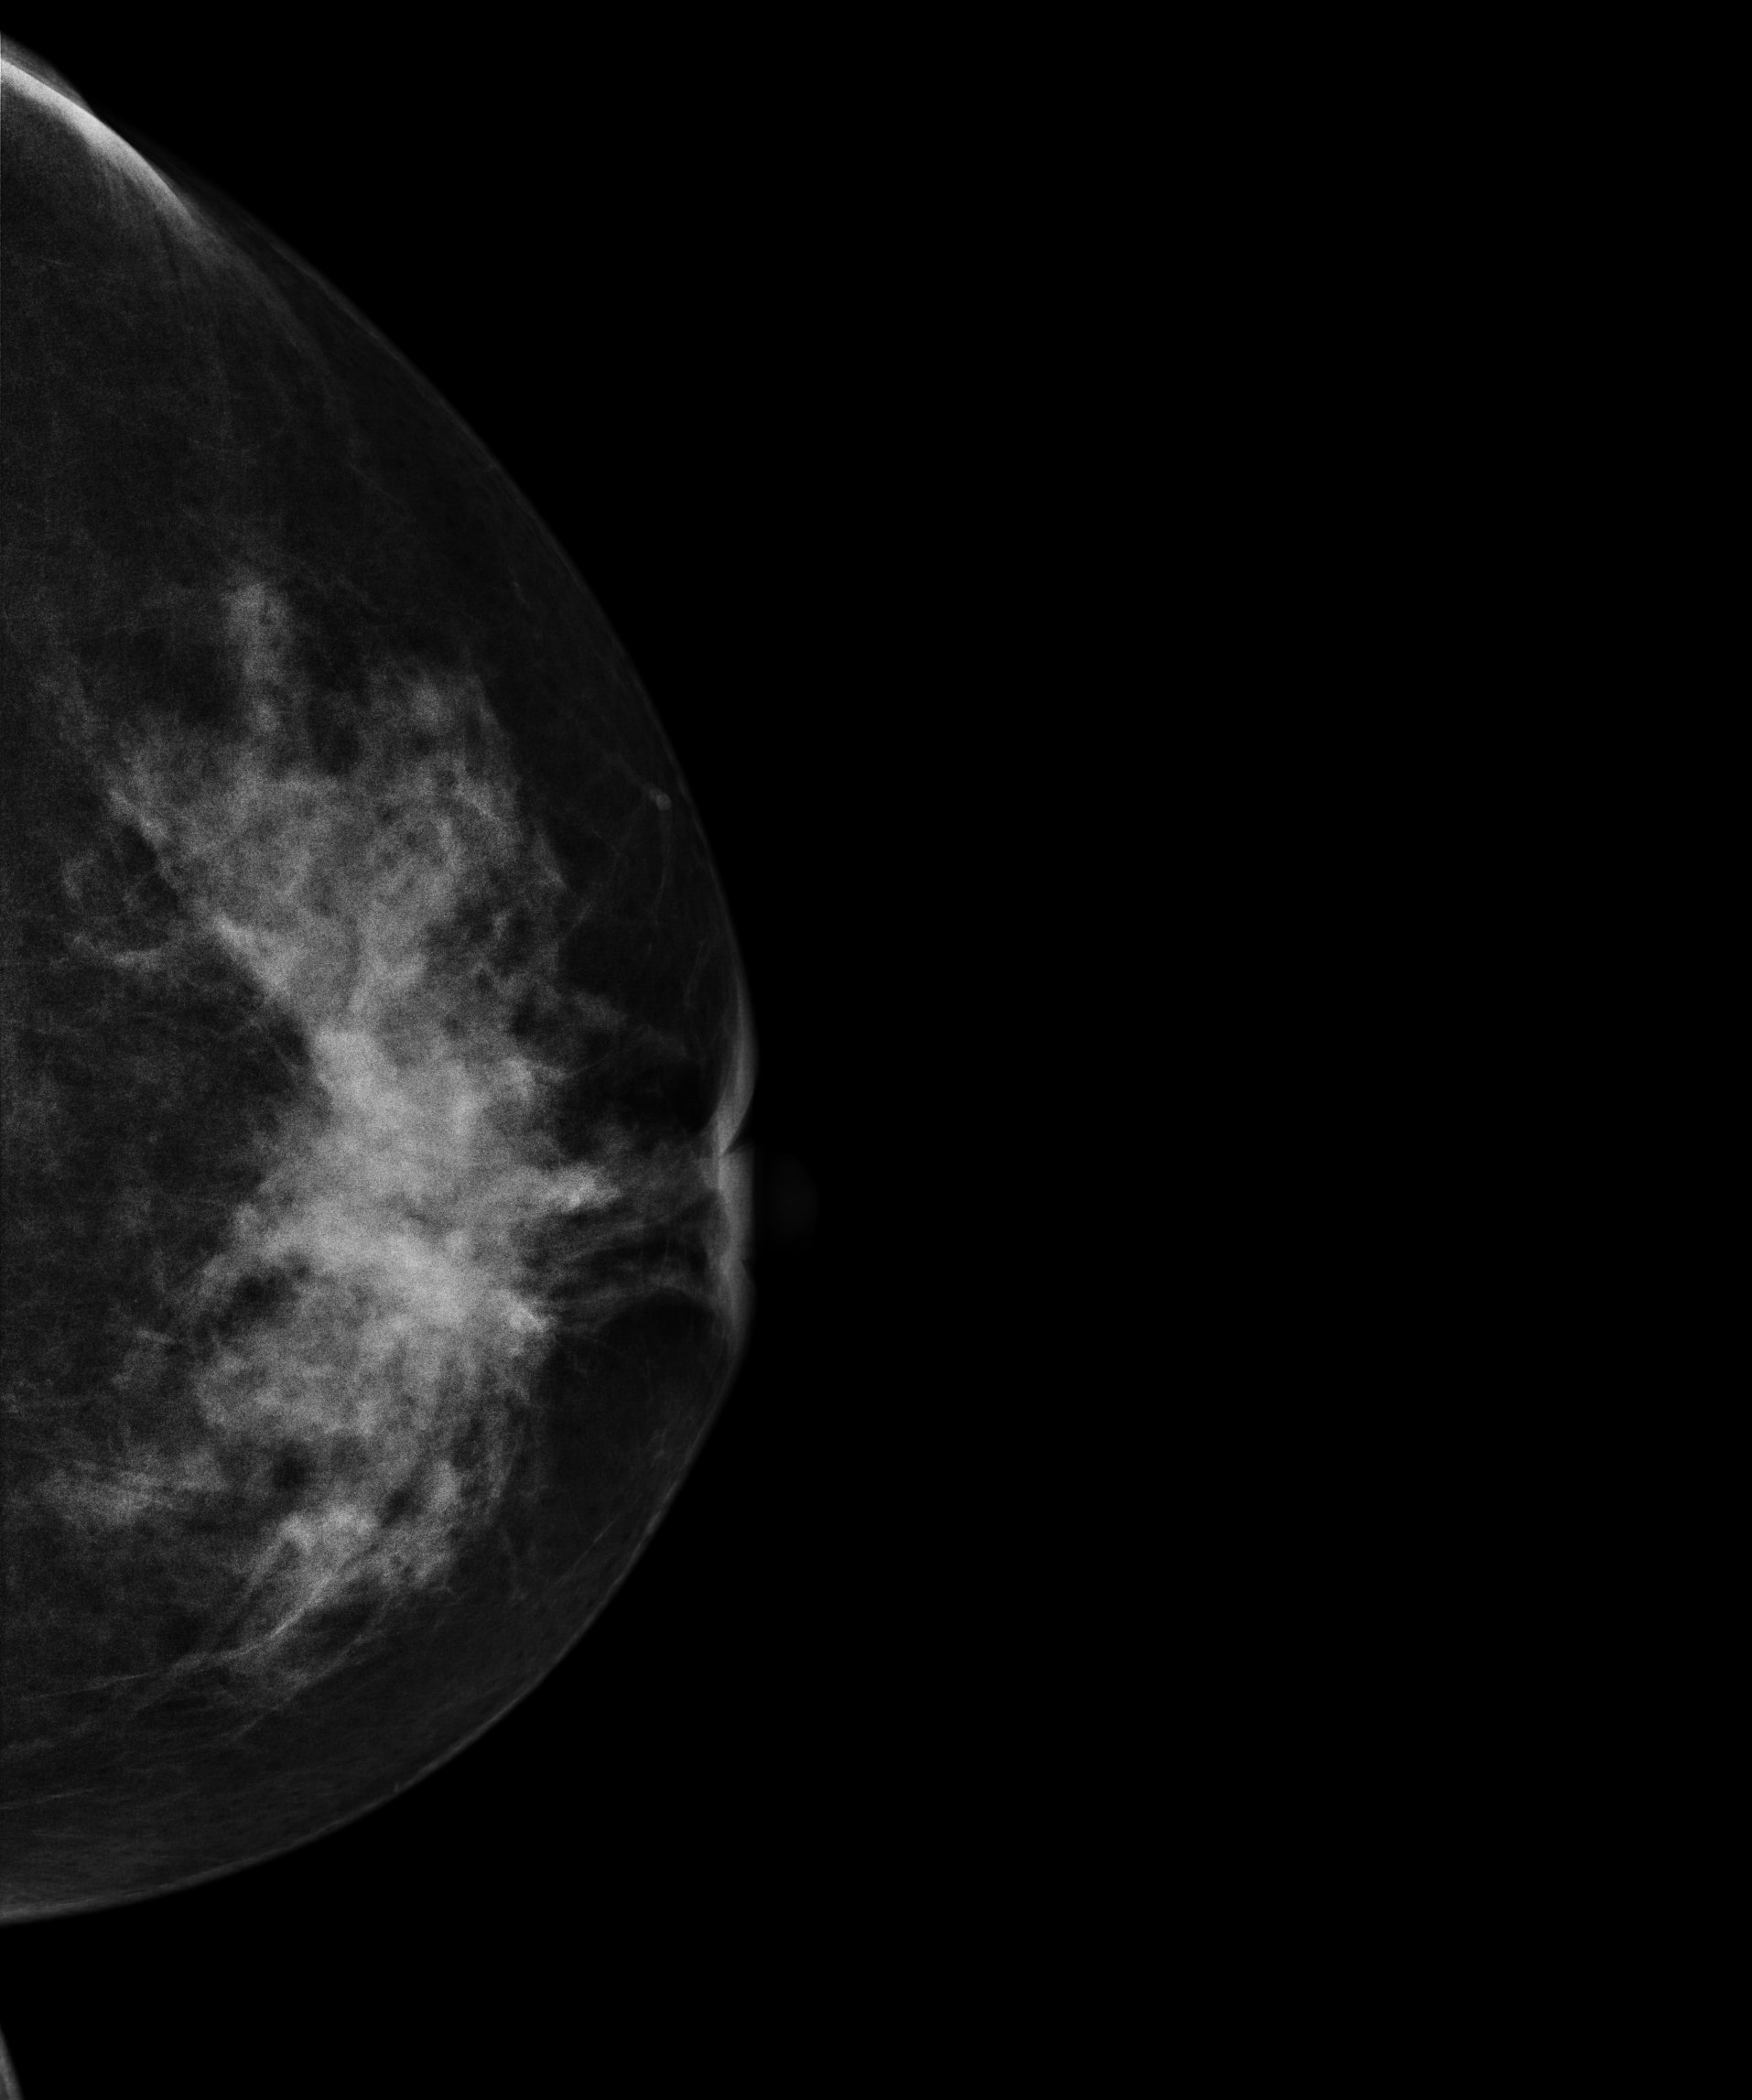
Mammogram — left cranio-caudal. 49-year-old patient.
This breast has a mass, pathology-confirmed malignant.